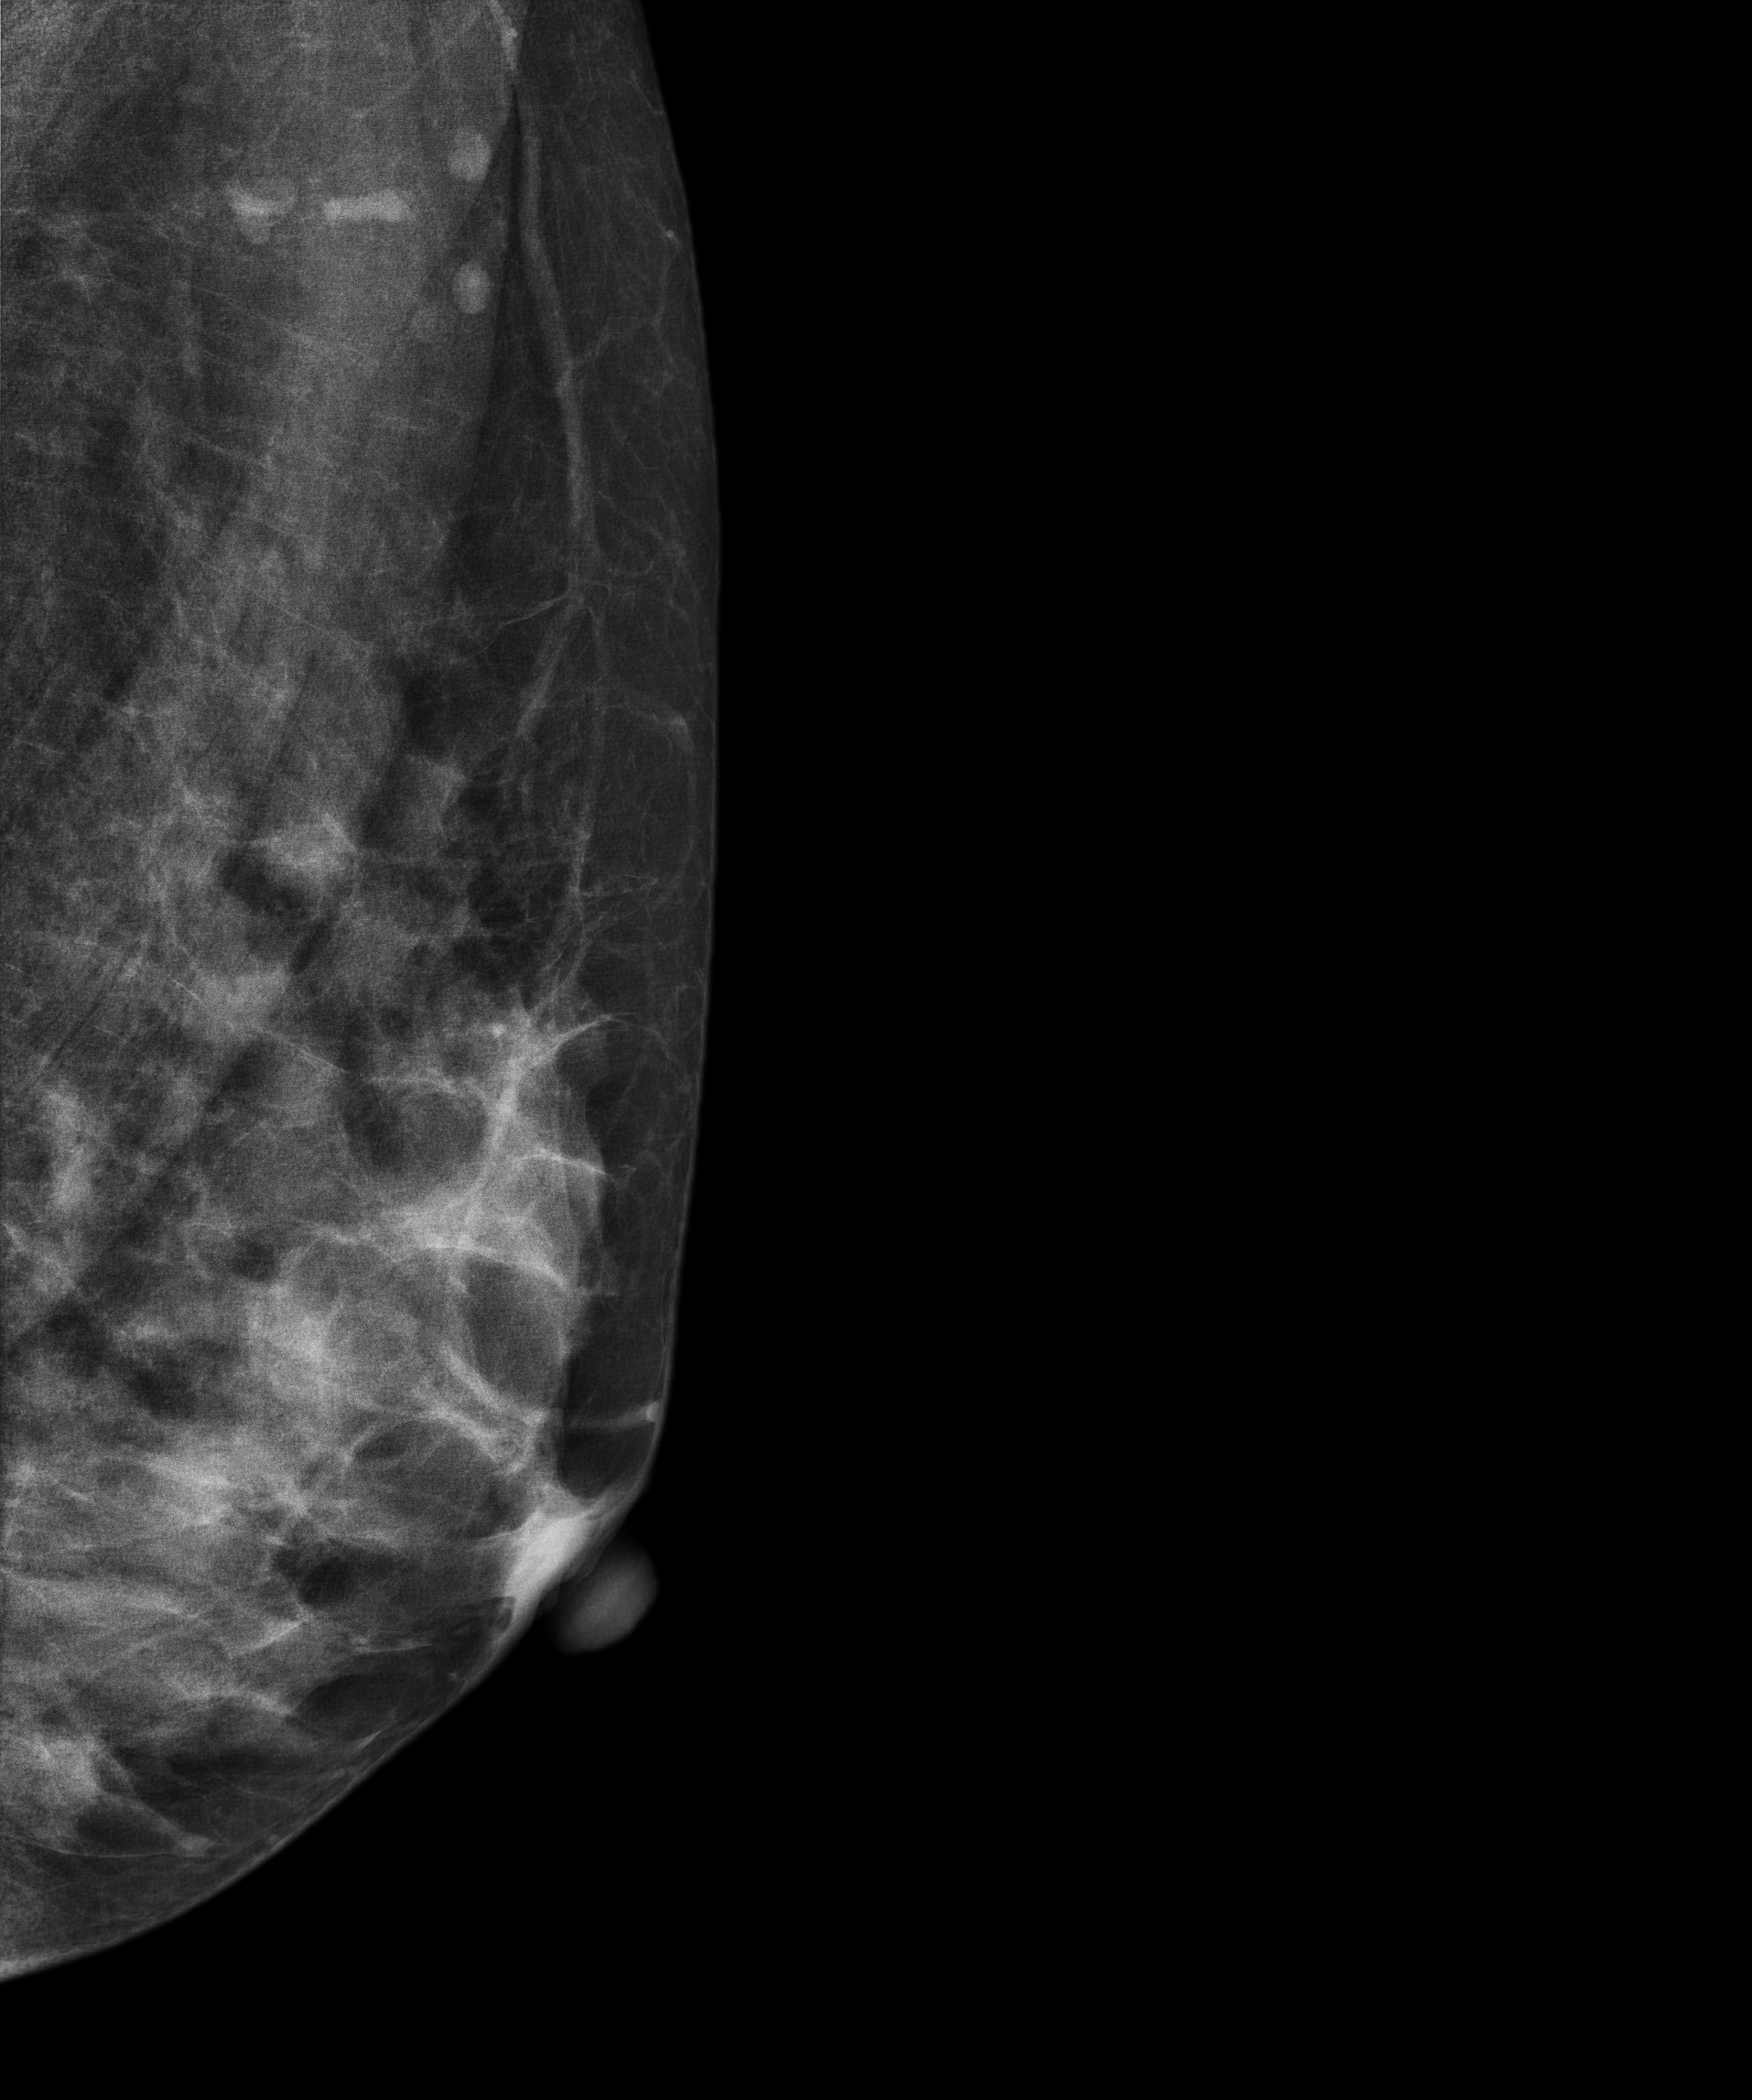
Digital mammography. Left breast, MLO projection. 48-year-old patient.
Contralateral breast — no documented abnormality on this side.